Left-breast mammogram, cranio-caudal. 63 y/o patient.
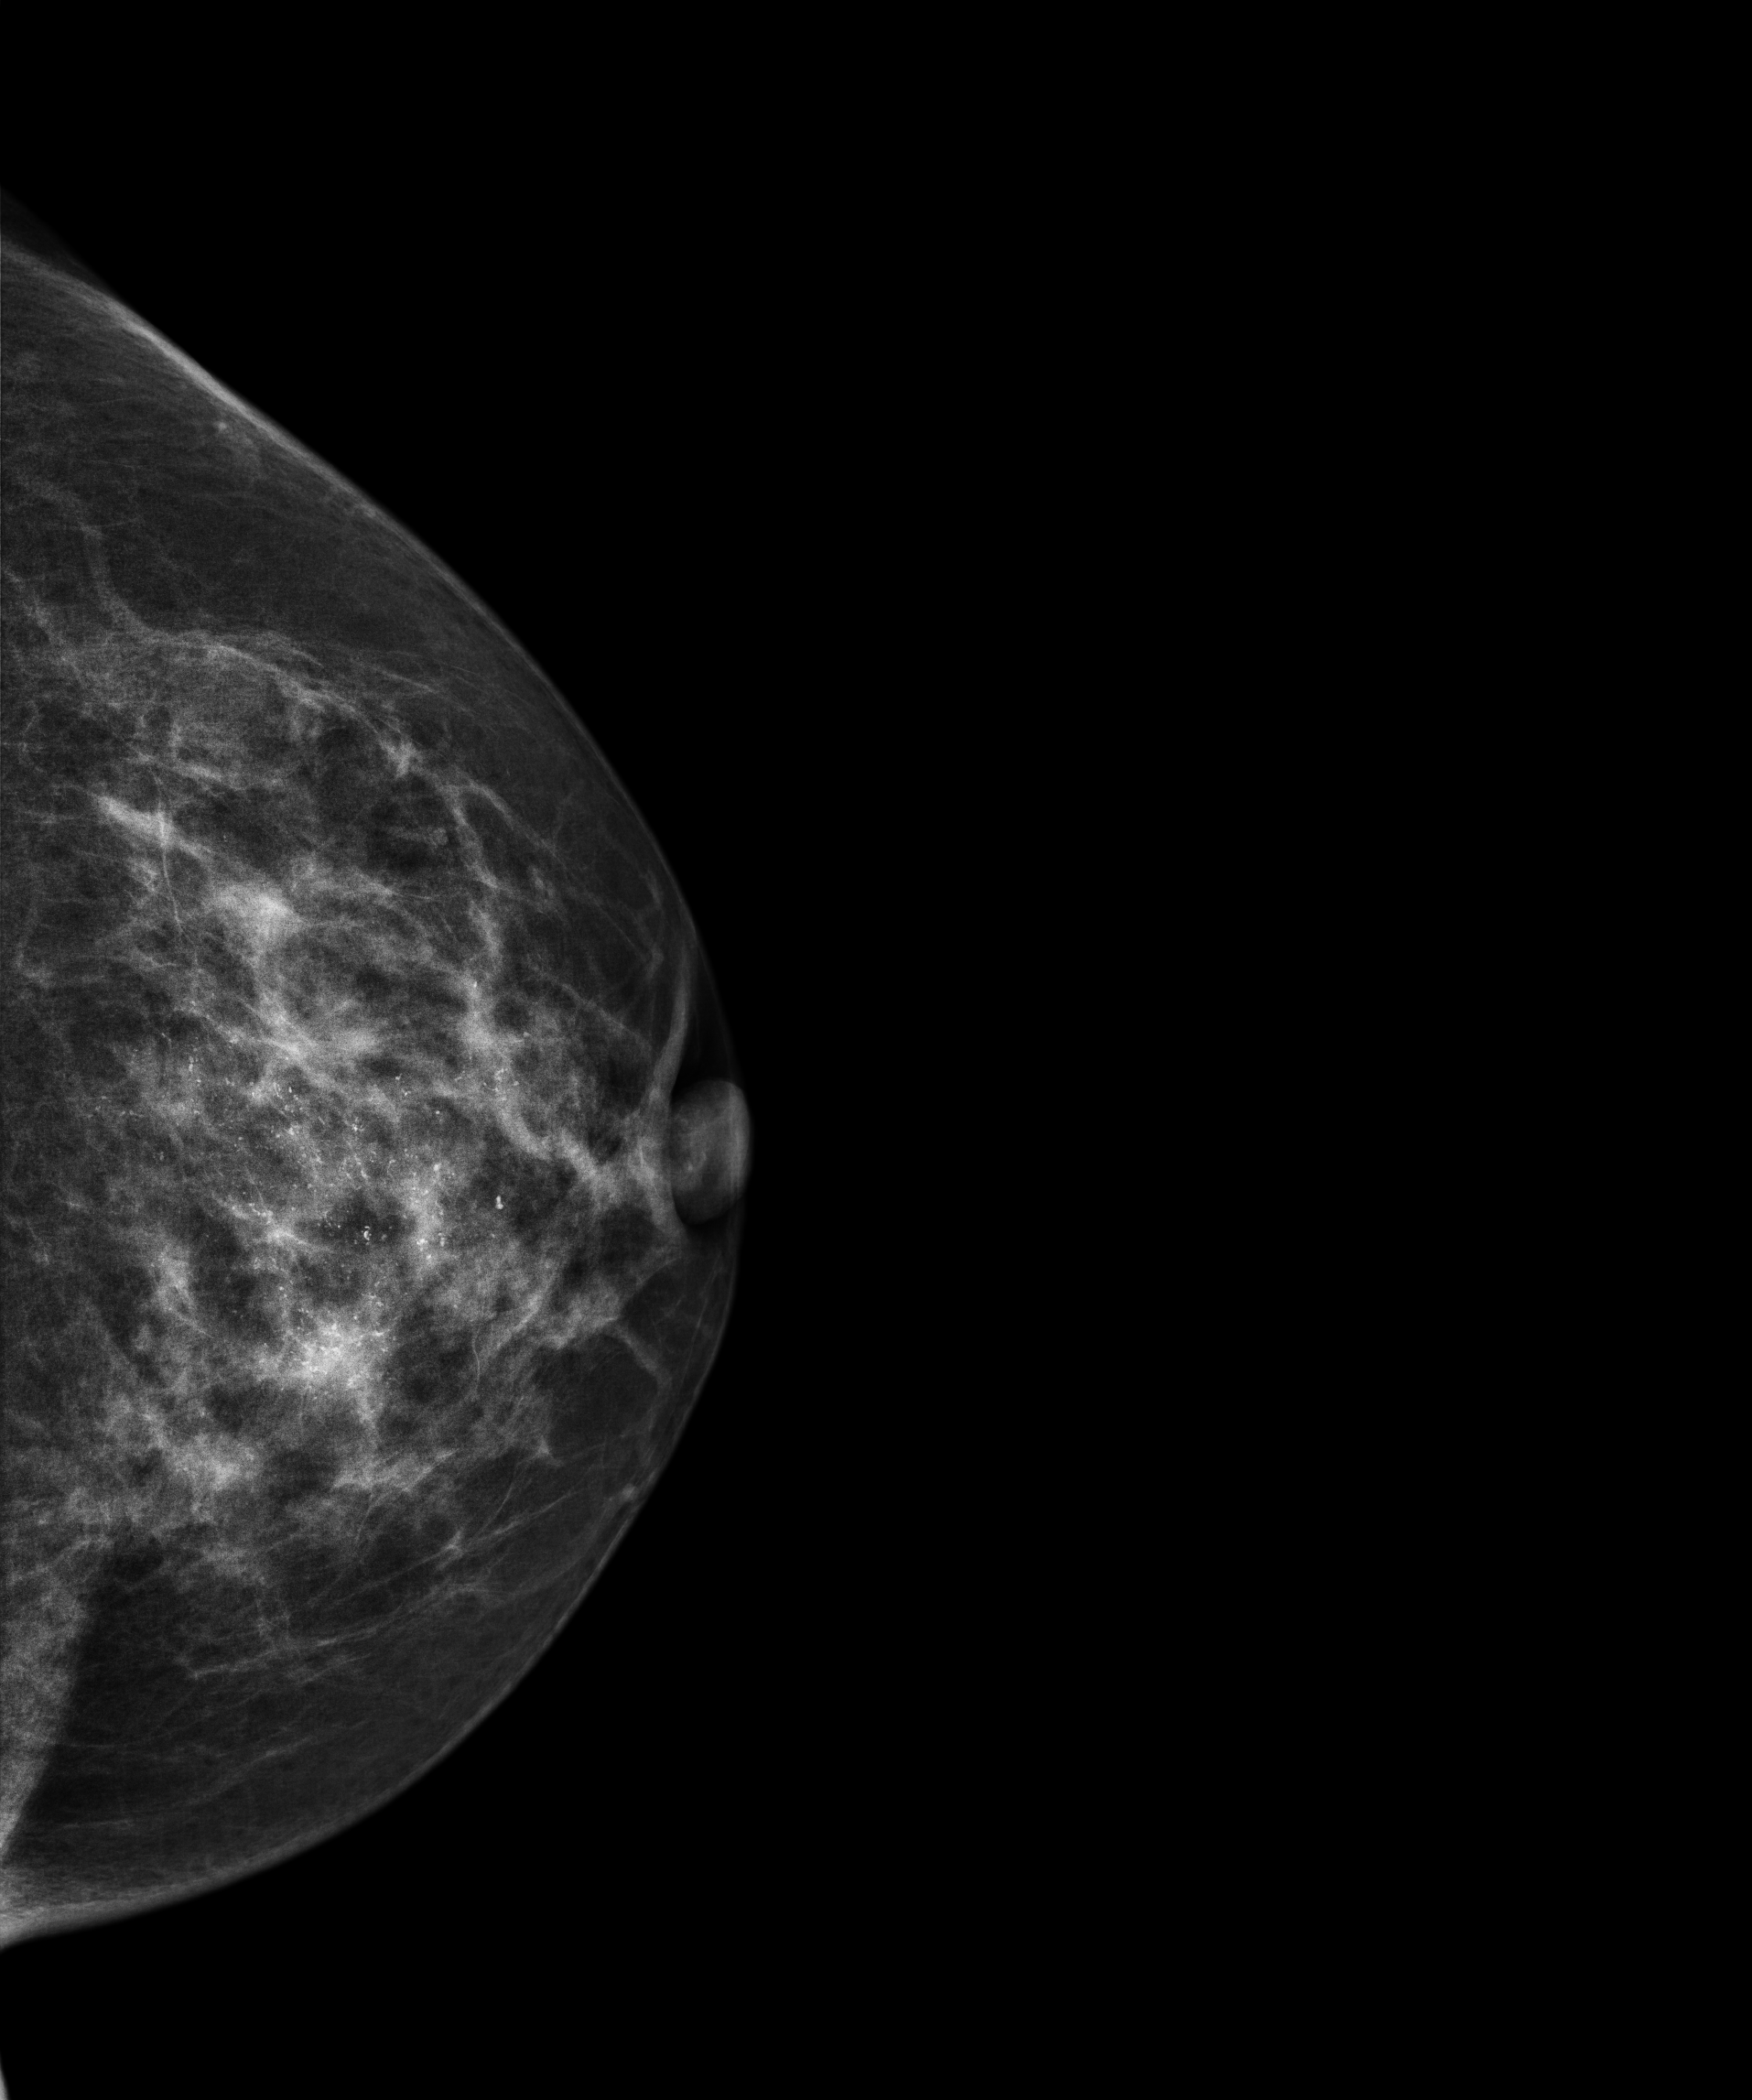
This breast has calcifications, histologically confirmed malignant.